Mammogram — right medio-lateral oblique. 42 y/o patient.
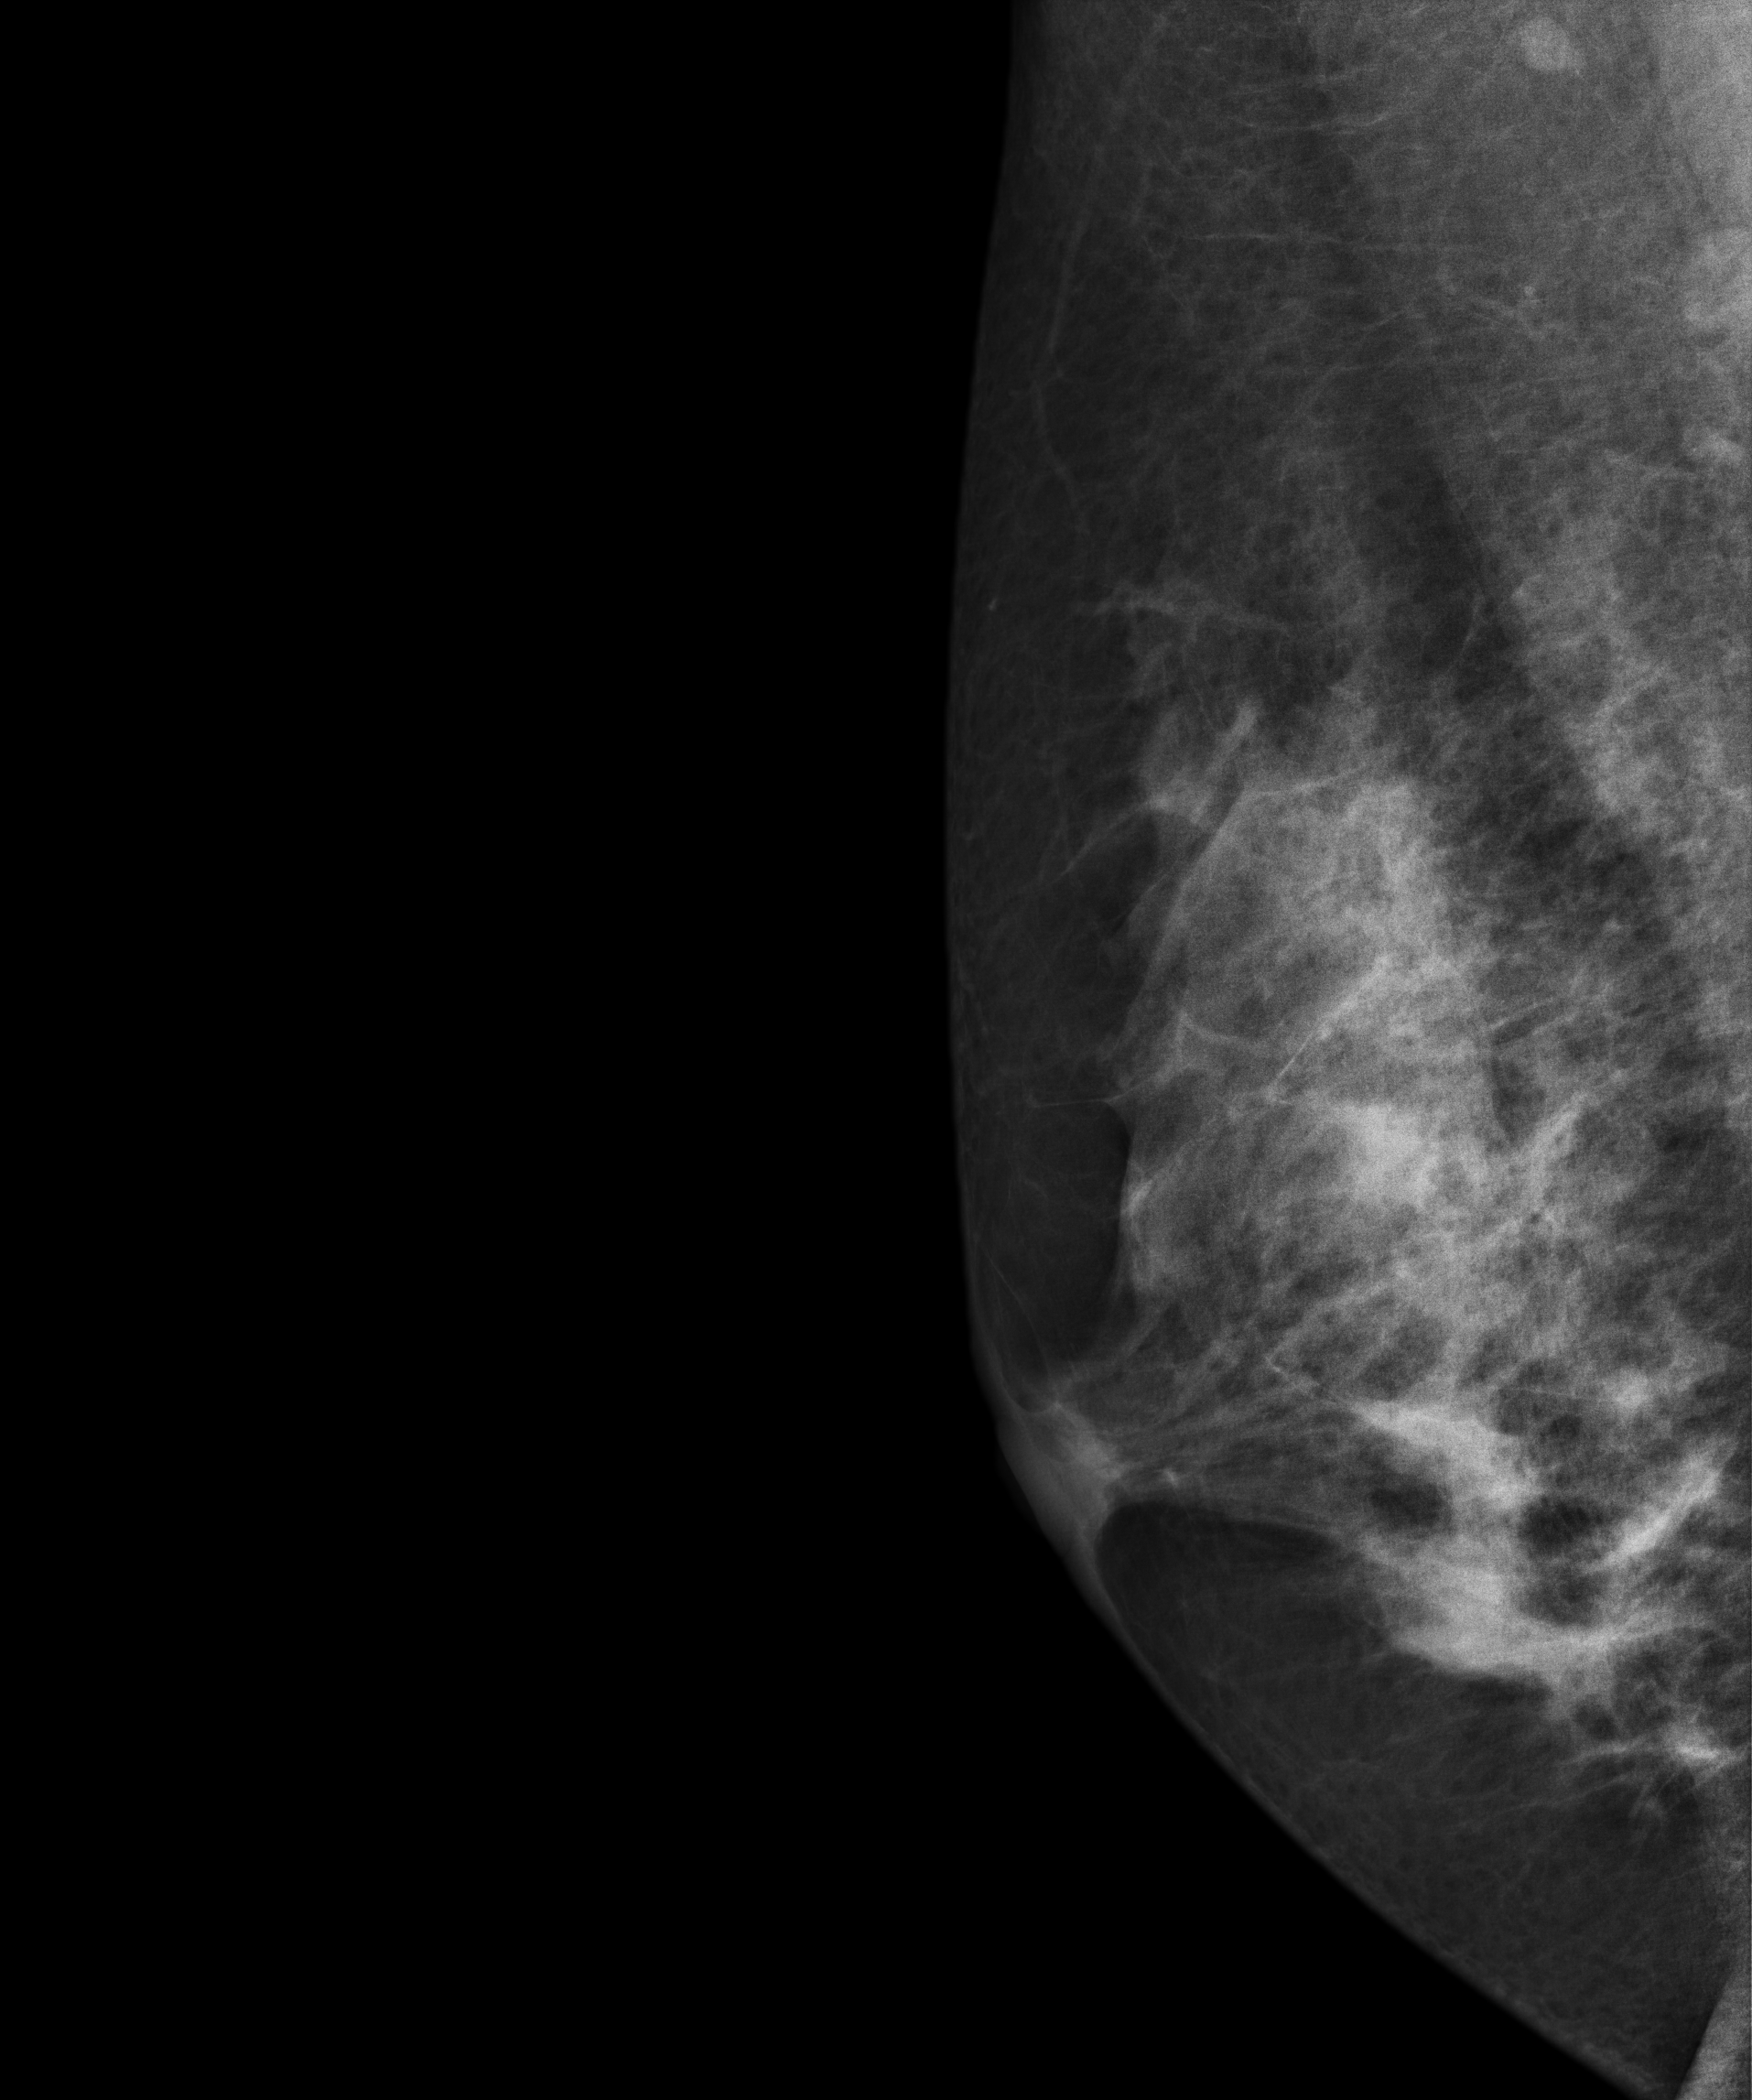
Contralateral breast — no documented abnormality on this side.